Right-breast mammogram, medio-lateral oblique. 49-year-old patient.
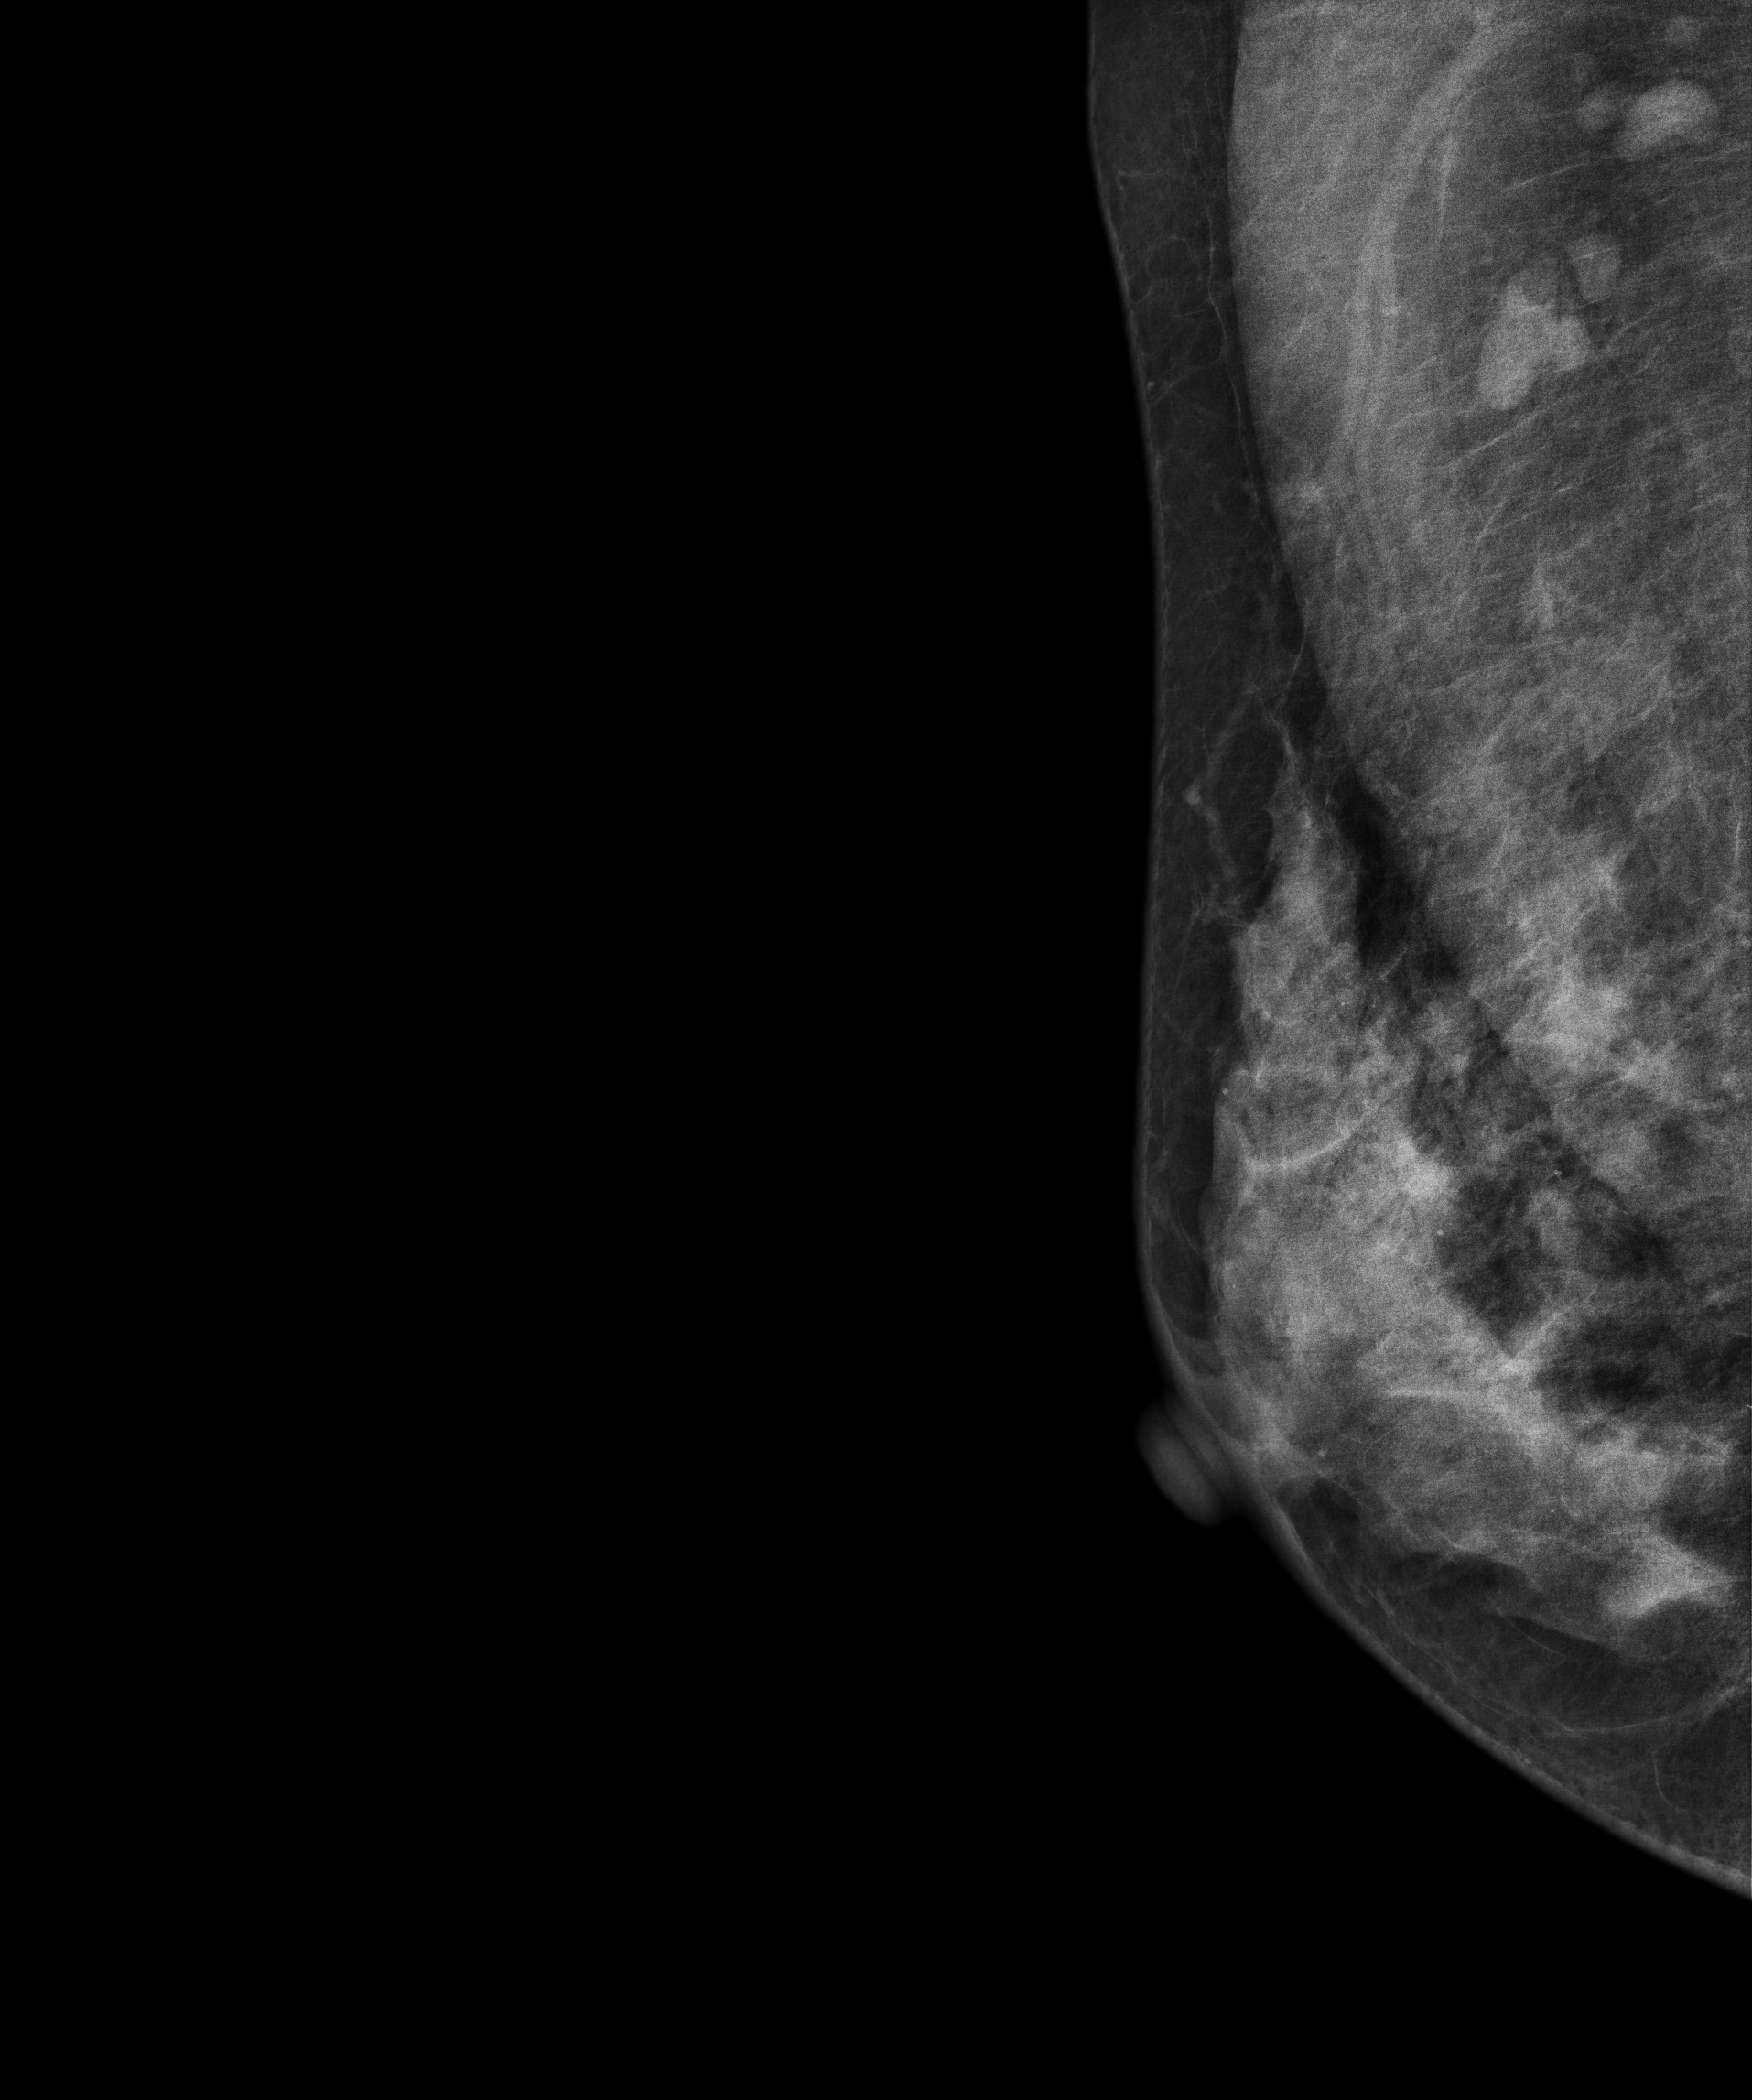
Contralateral breast — no documented abnormality on this side.